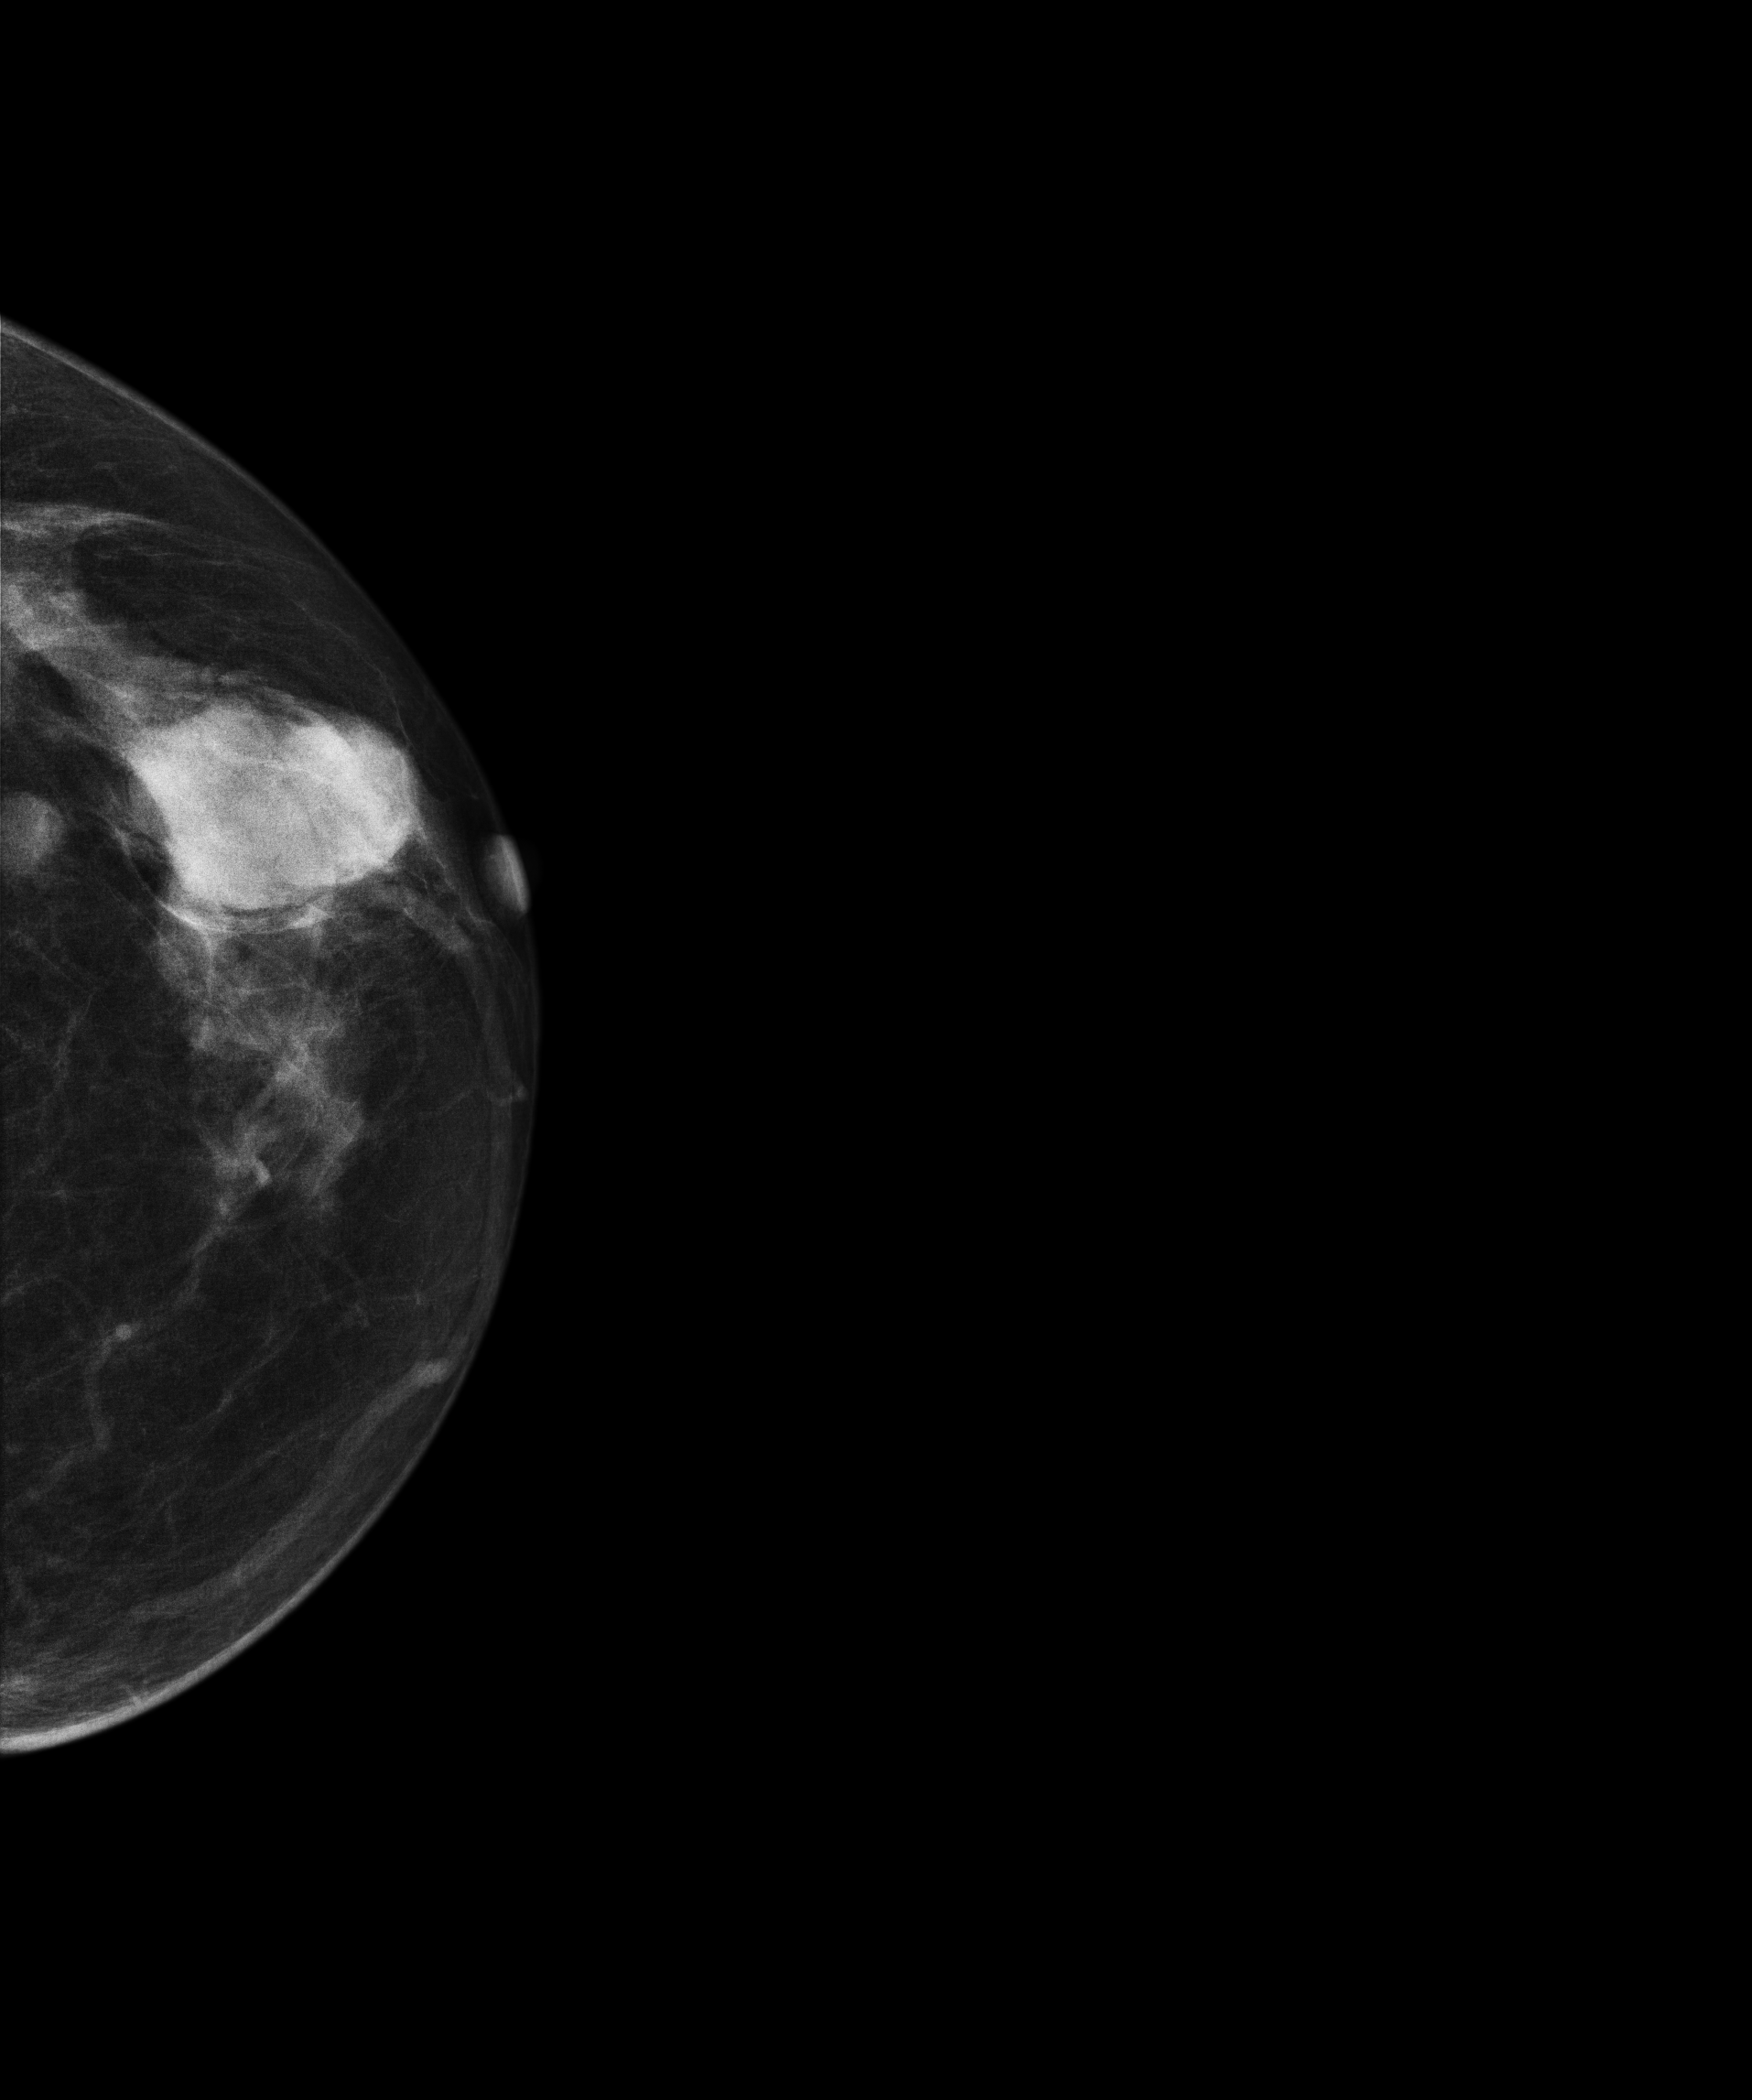
Left-breast mammogram, CC. Patient age 71.
This breast has a mass, biopsy-proven malignant.